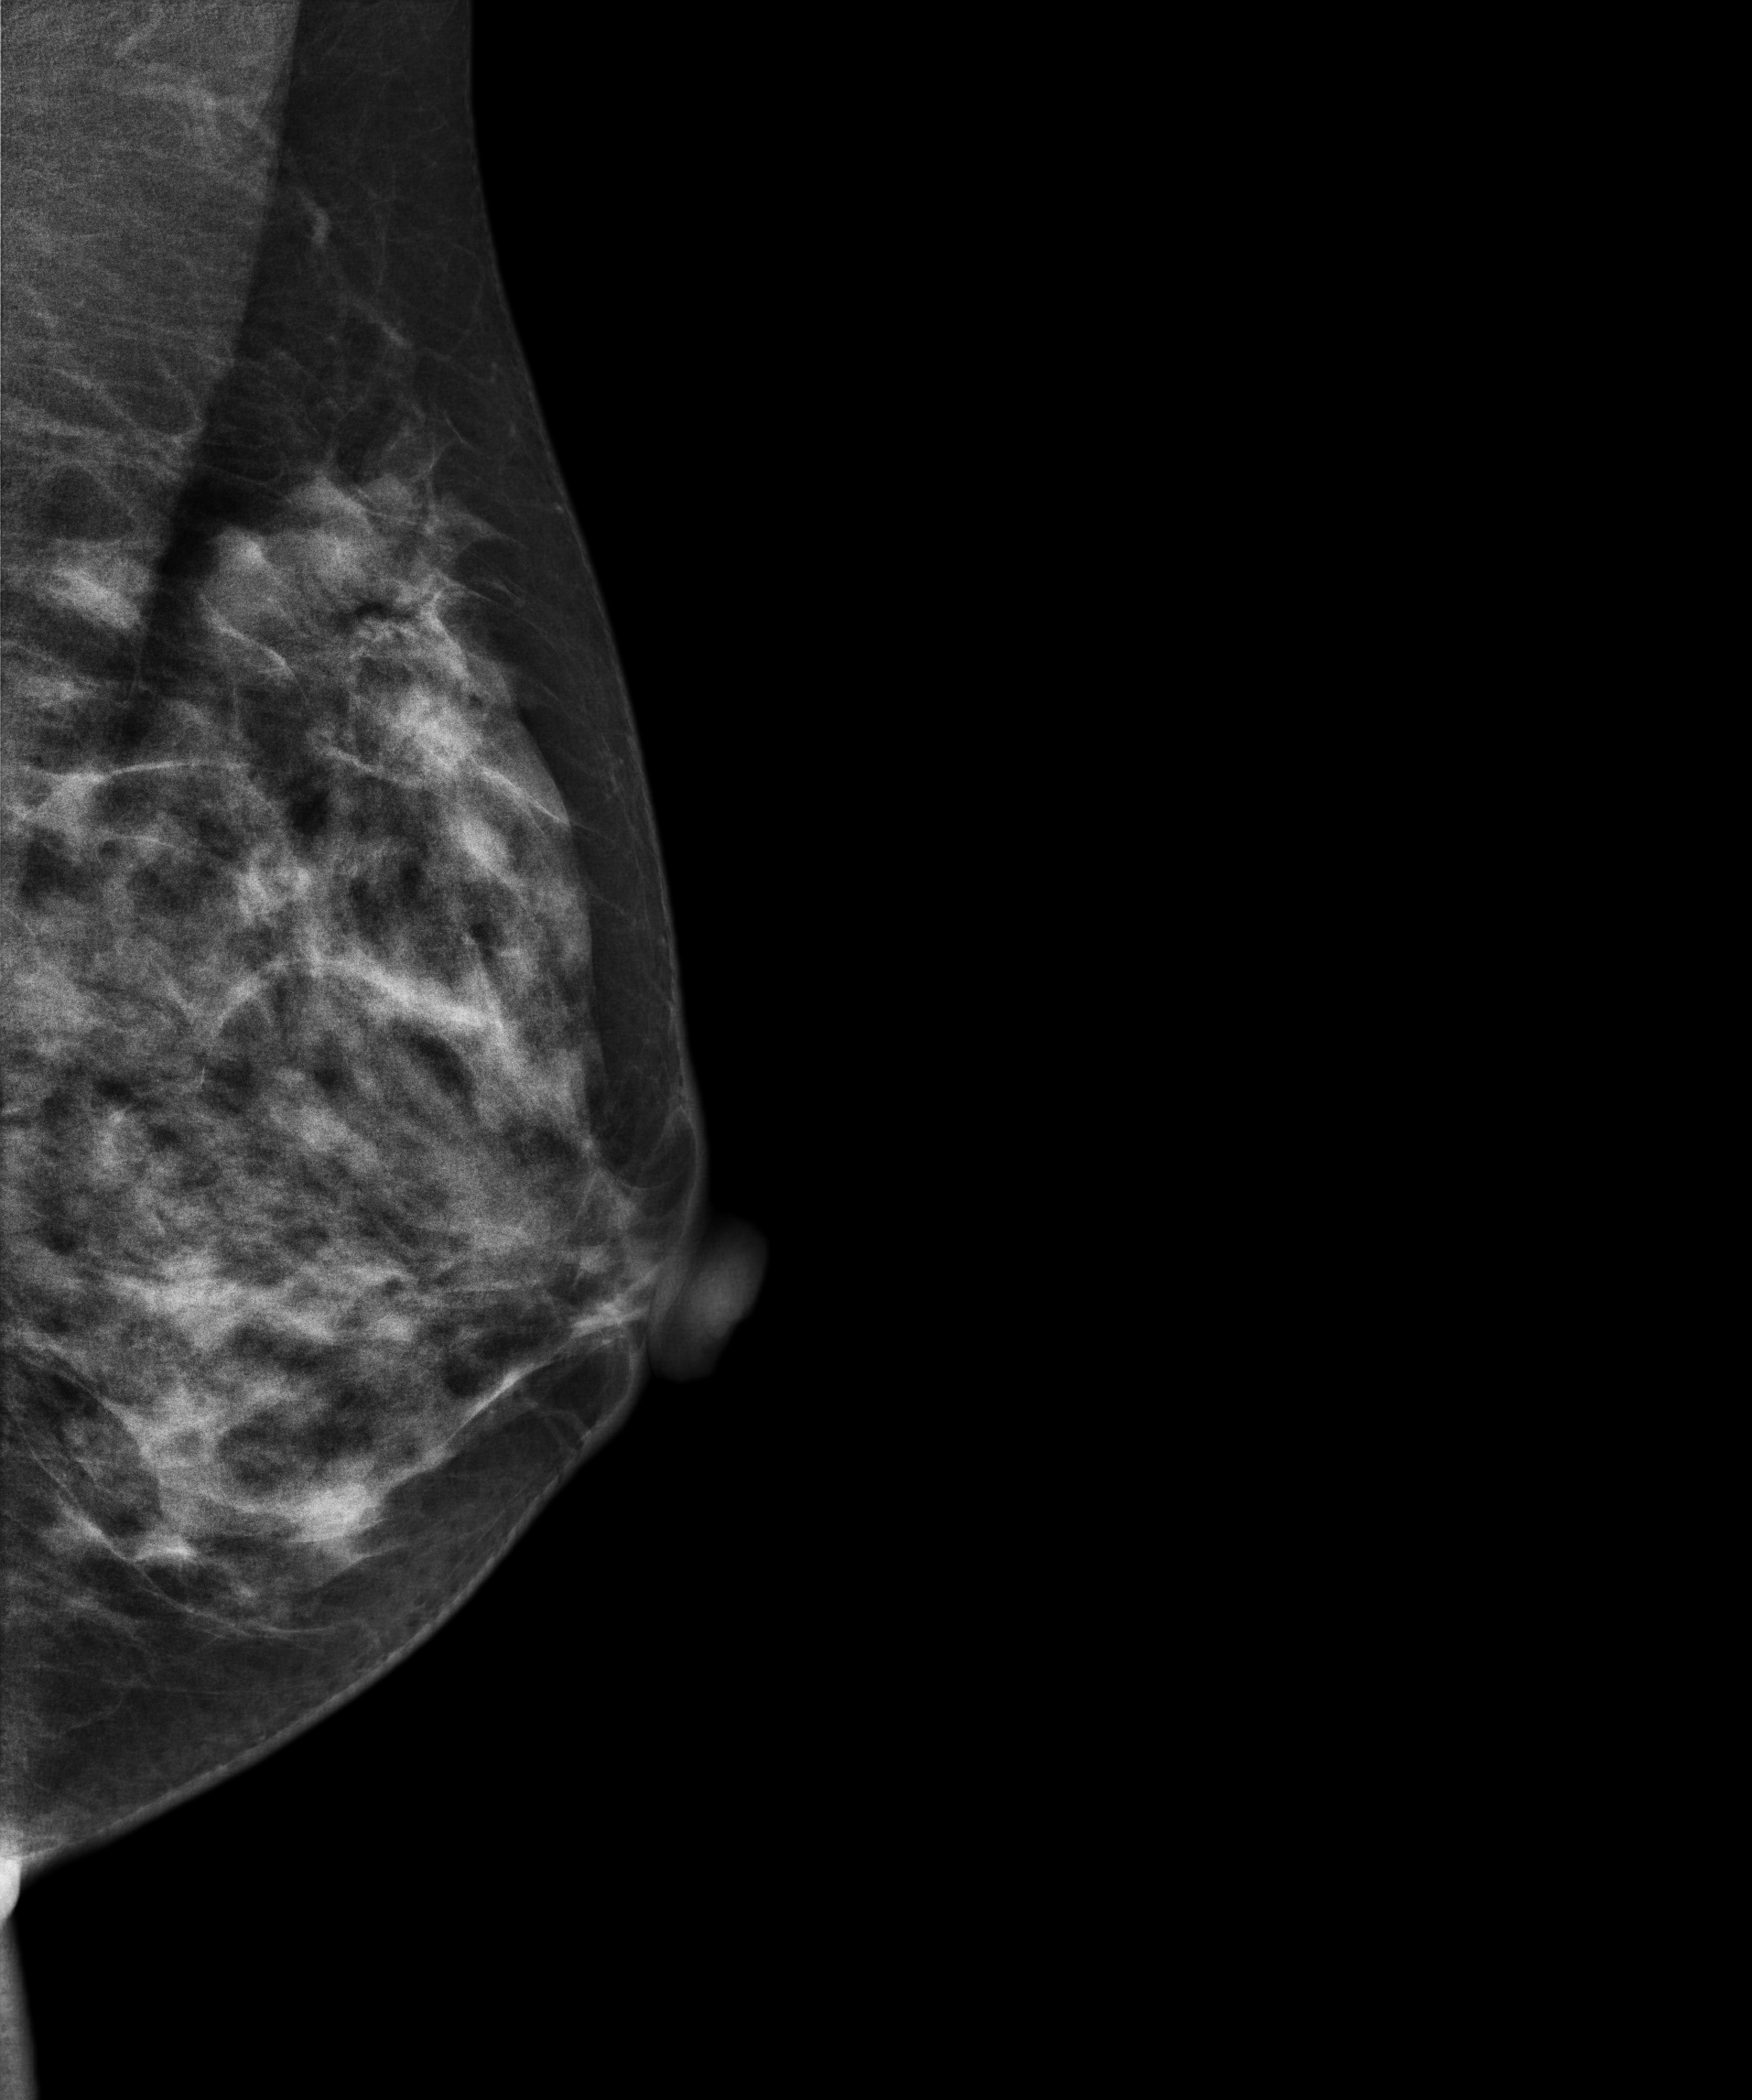
Digital mammography. Left breast, MLO projection. Patient age 48.
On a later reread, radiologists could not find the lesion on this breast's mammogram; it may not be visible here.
This breast has a mass, biopsy-proven malignant.